MLO mammogram of the right breast. 55 y/o patient.
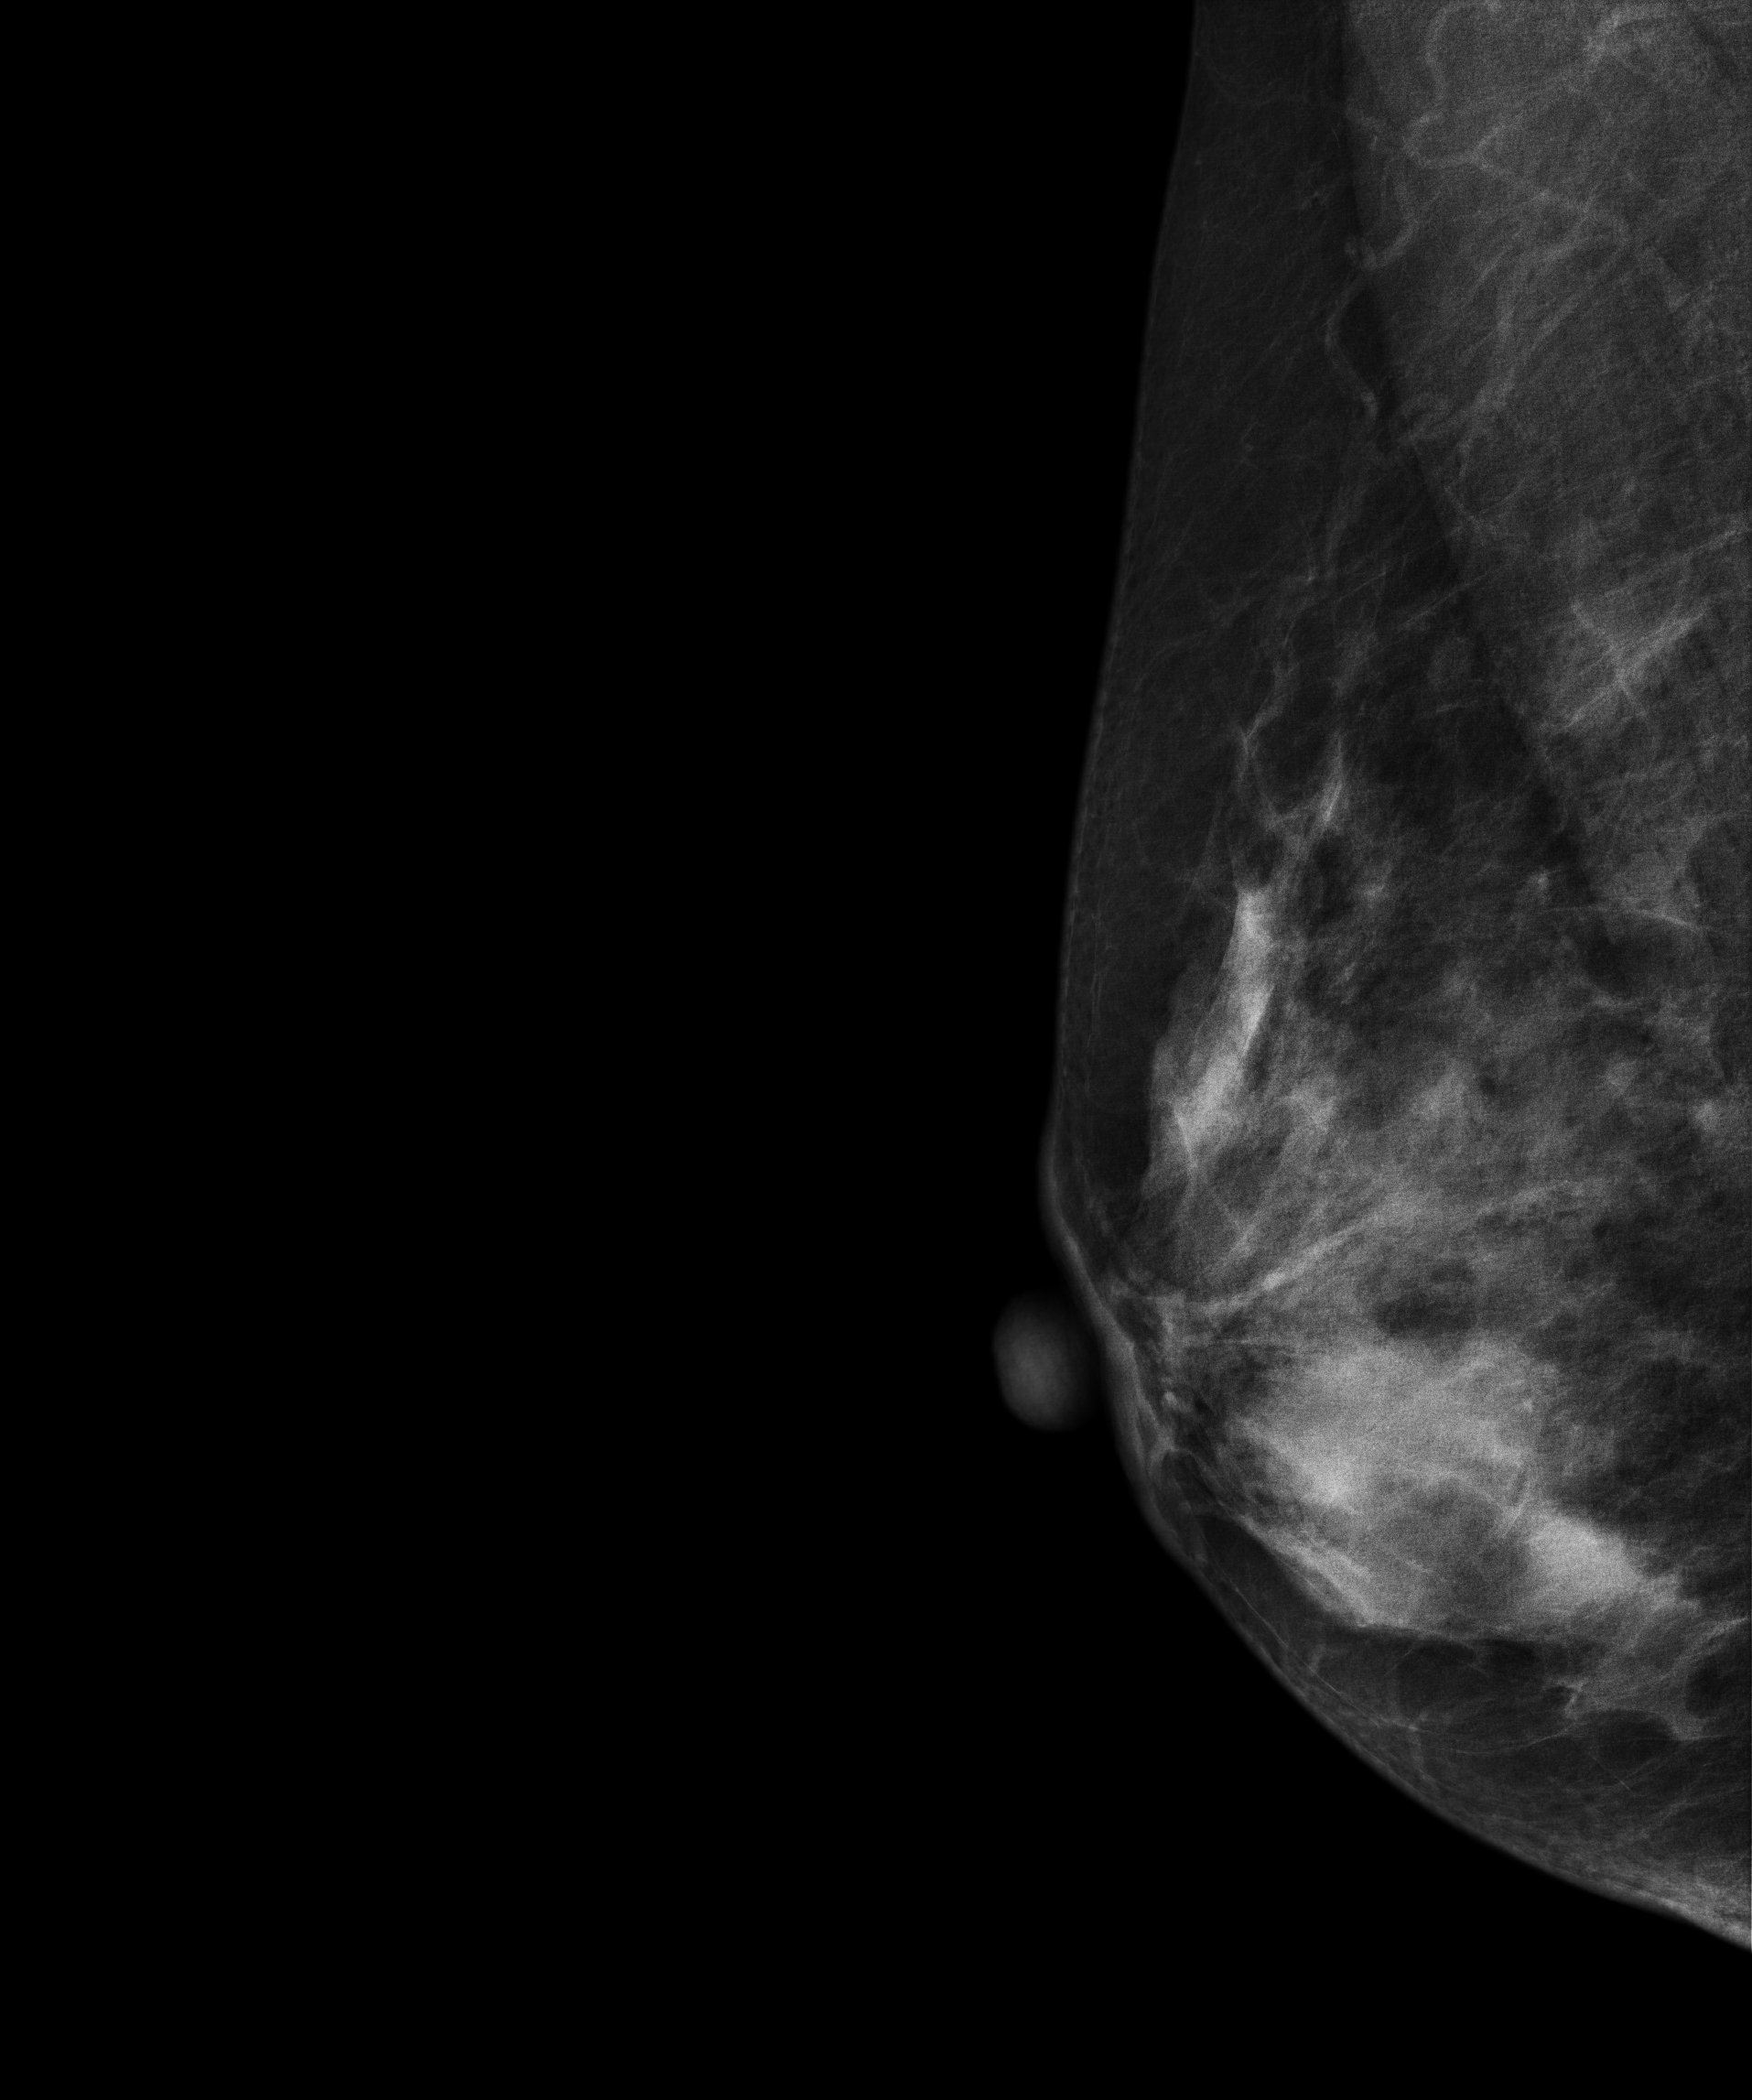
This breast has a mass, biopsy-confirmed benign.